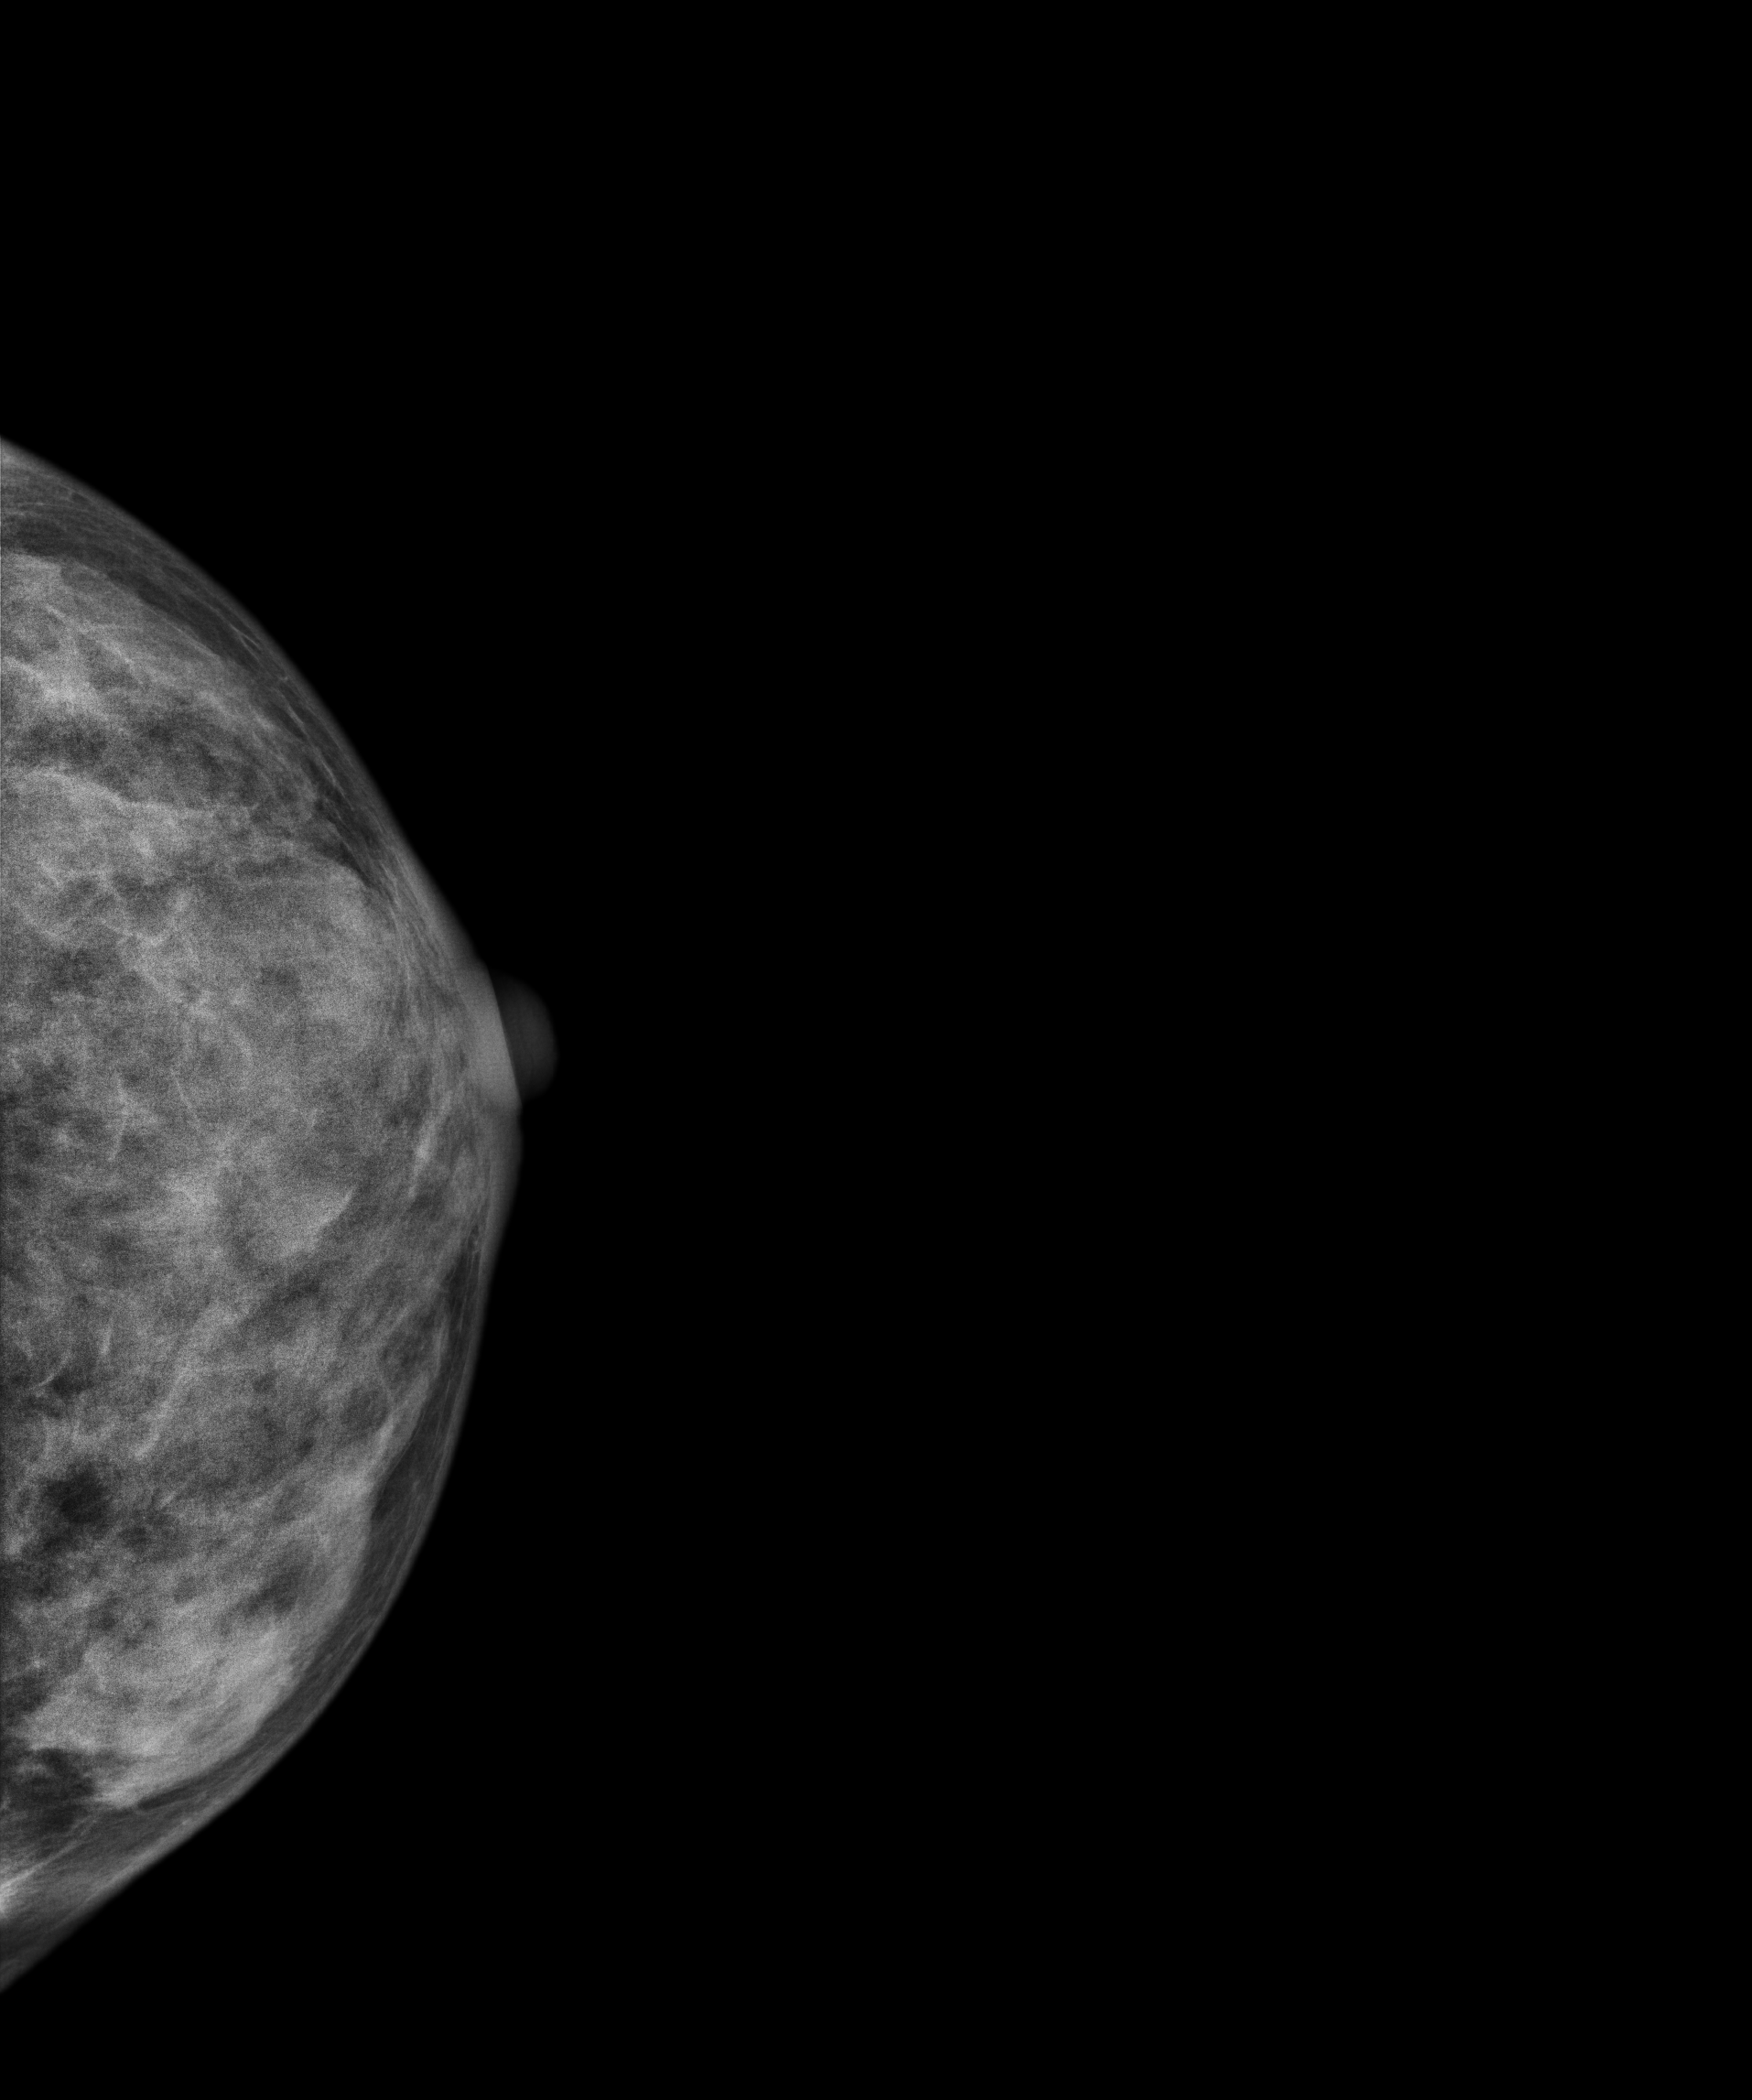
CC mammogram of the left breast. 51 y/o patient.
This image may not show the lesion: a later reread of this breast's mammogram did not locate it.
This breast has a mass, biopsy-confirmed malignant. Molecular subtype: HER2-enriched.